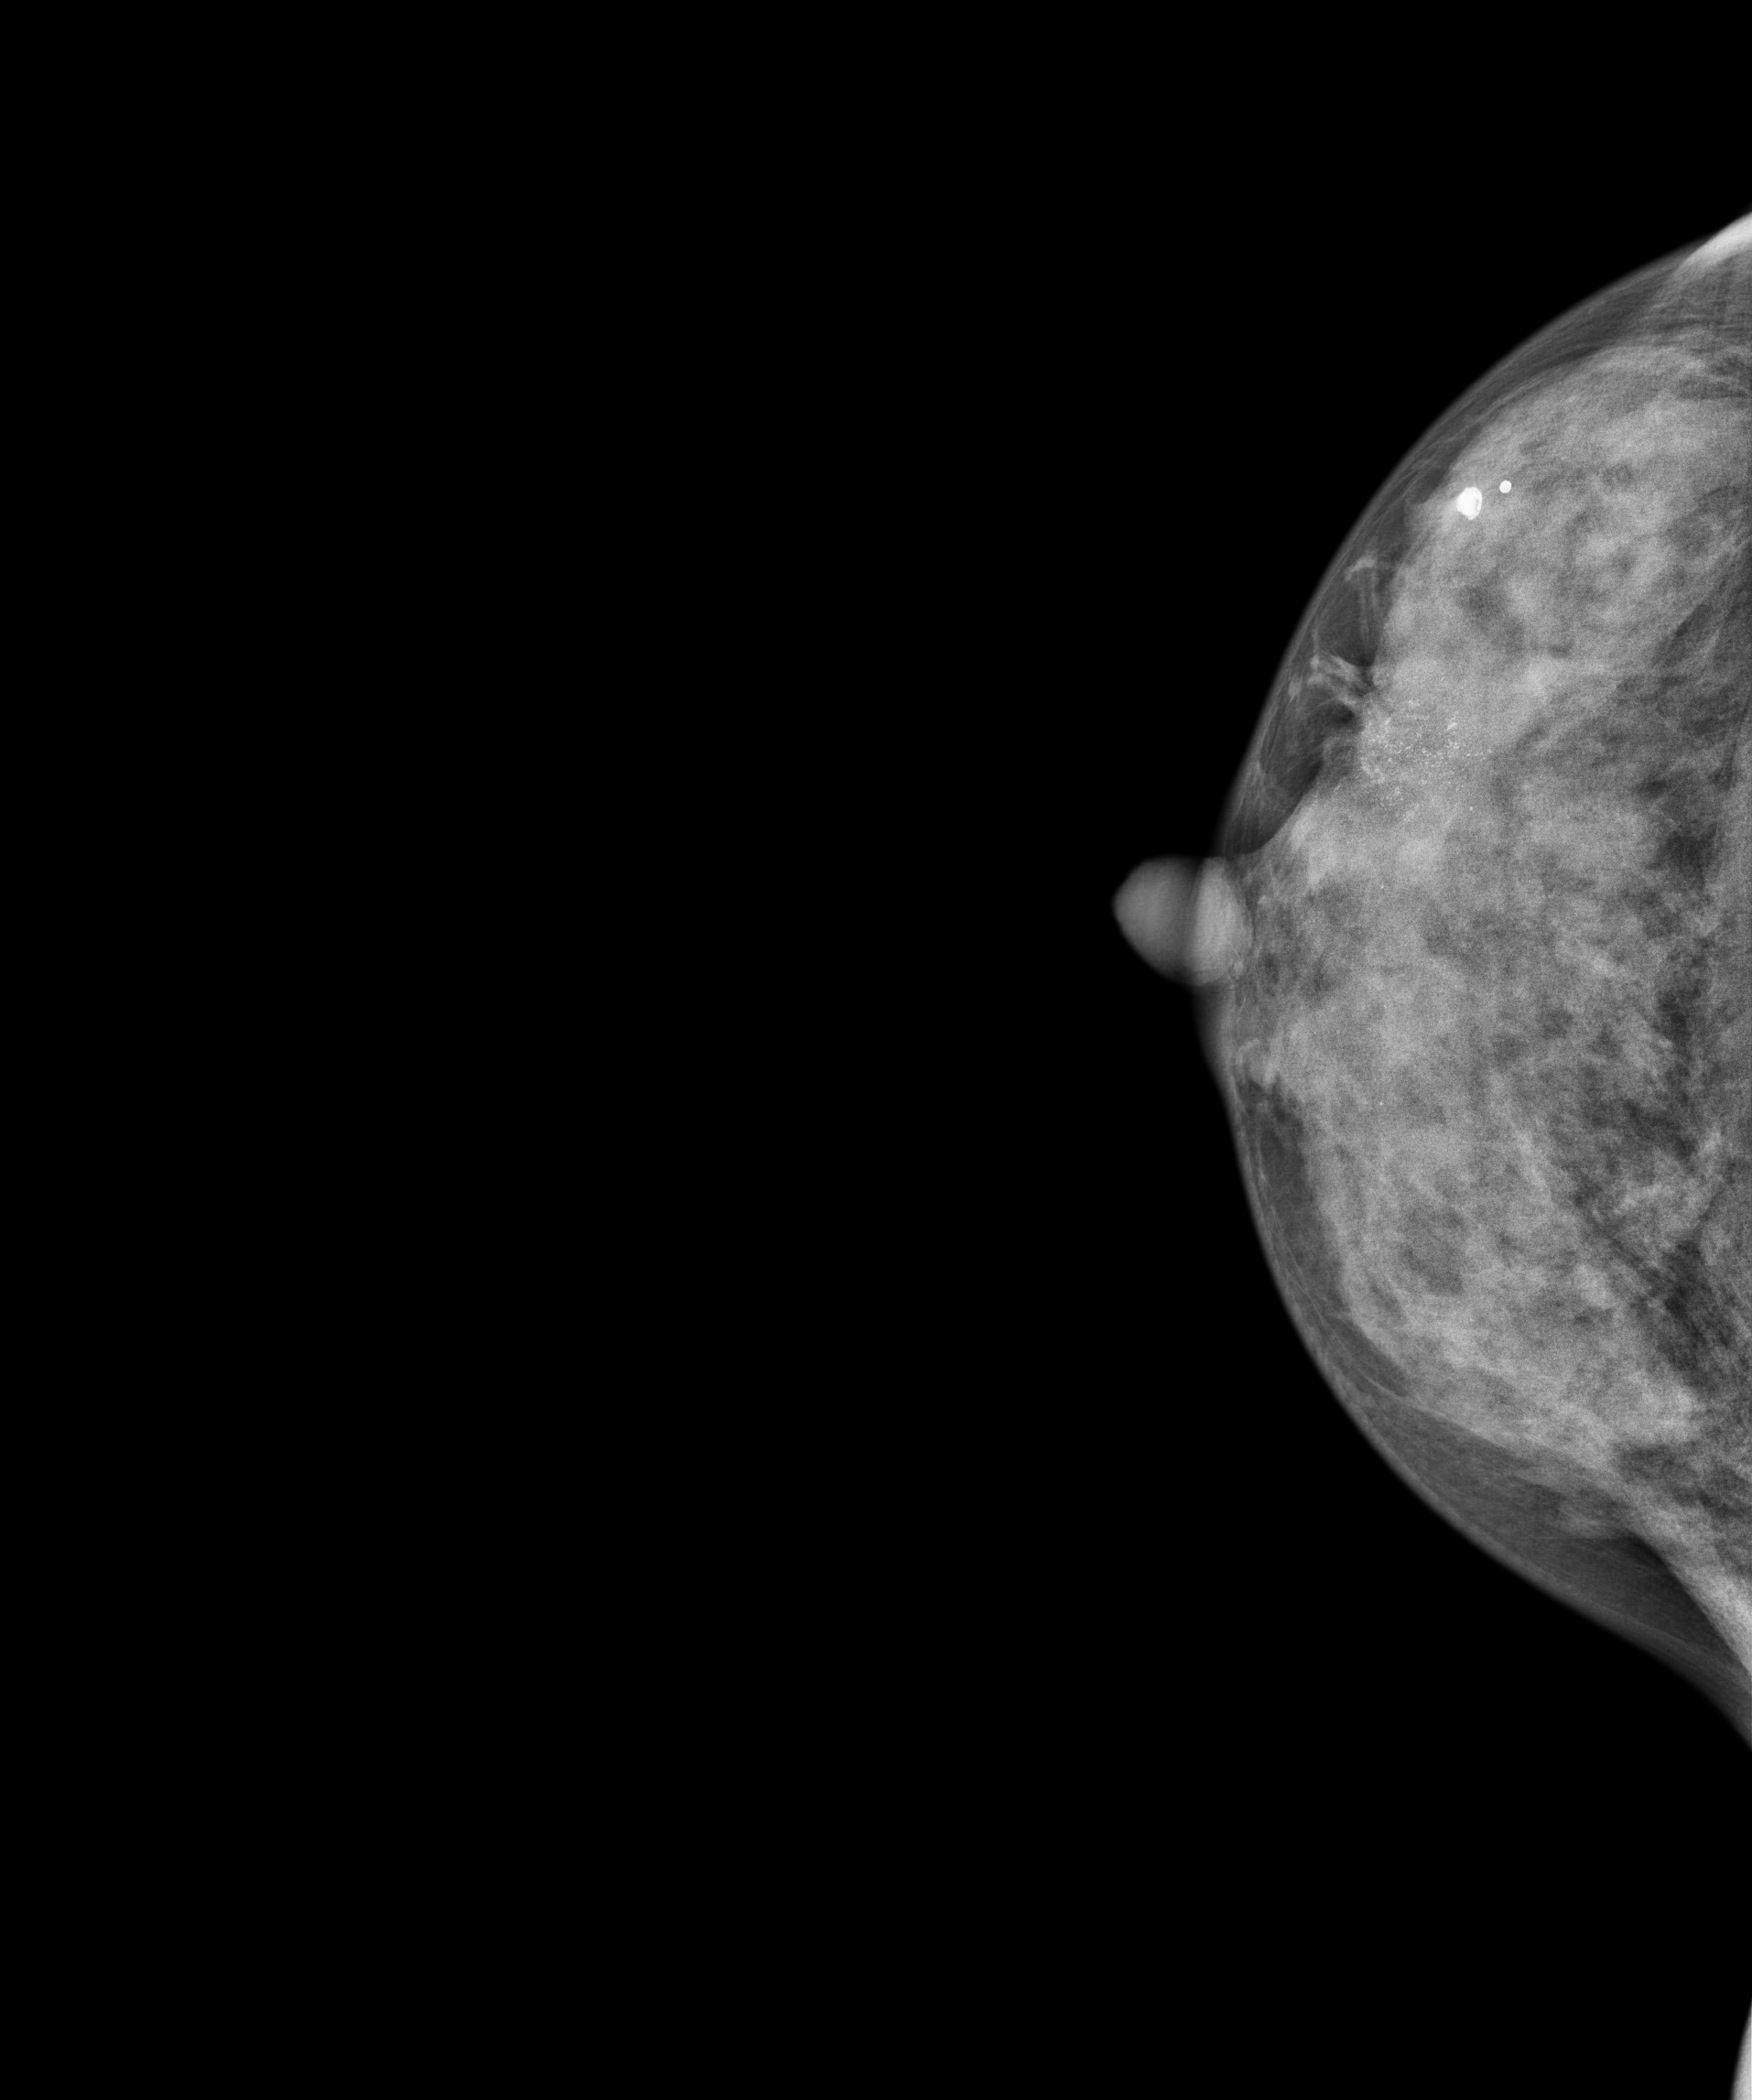
Mammogram — right cranio-caudal. 39 y/o patient.
This breast has calcifications, biopsy-proven malignant.